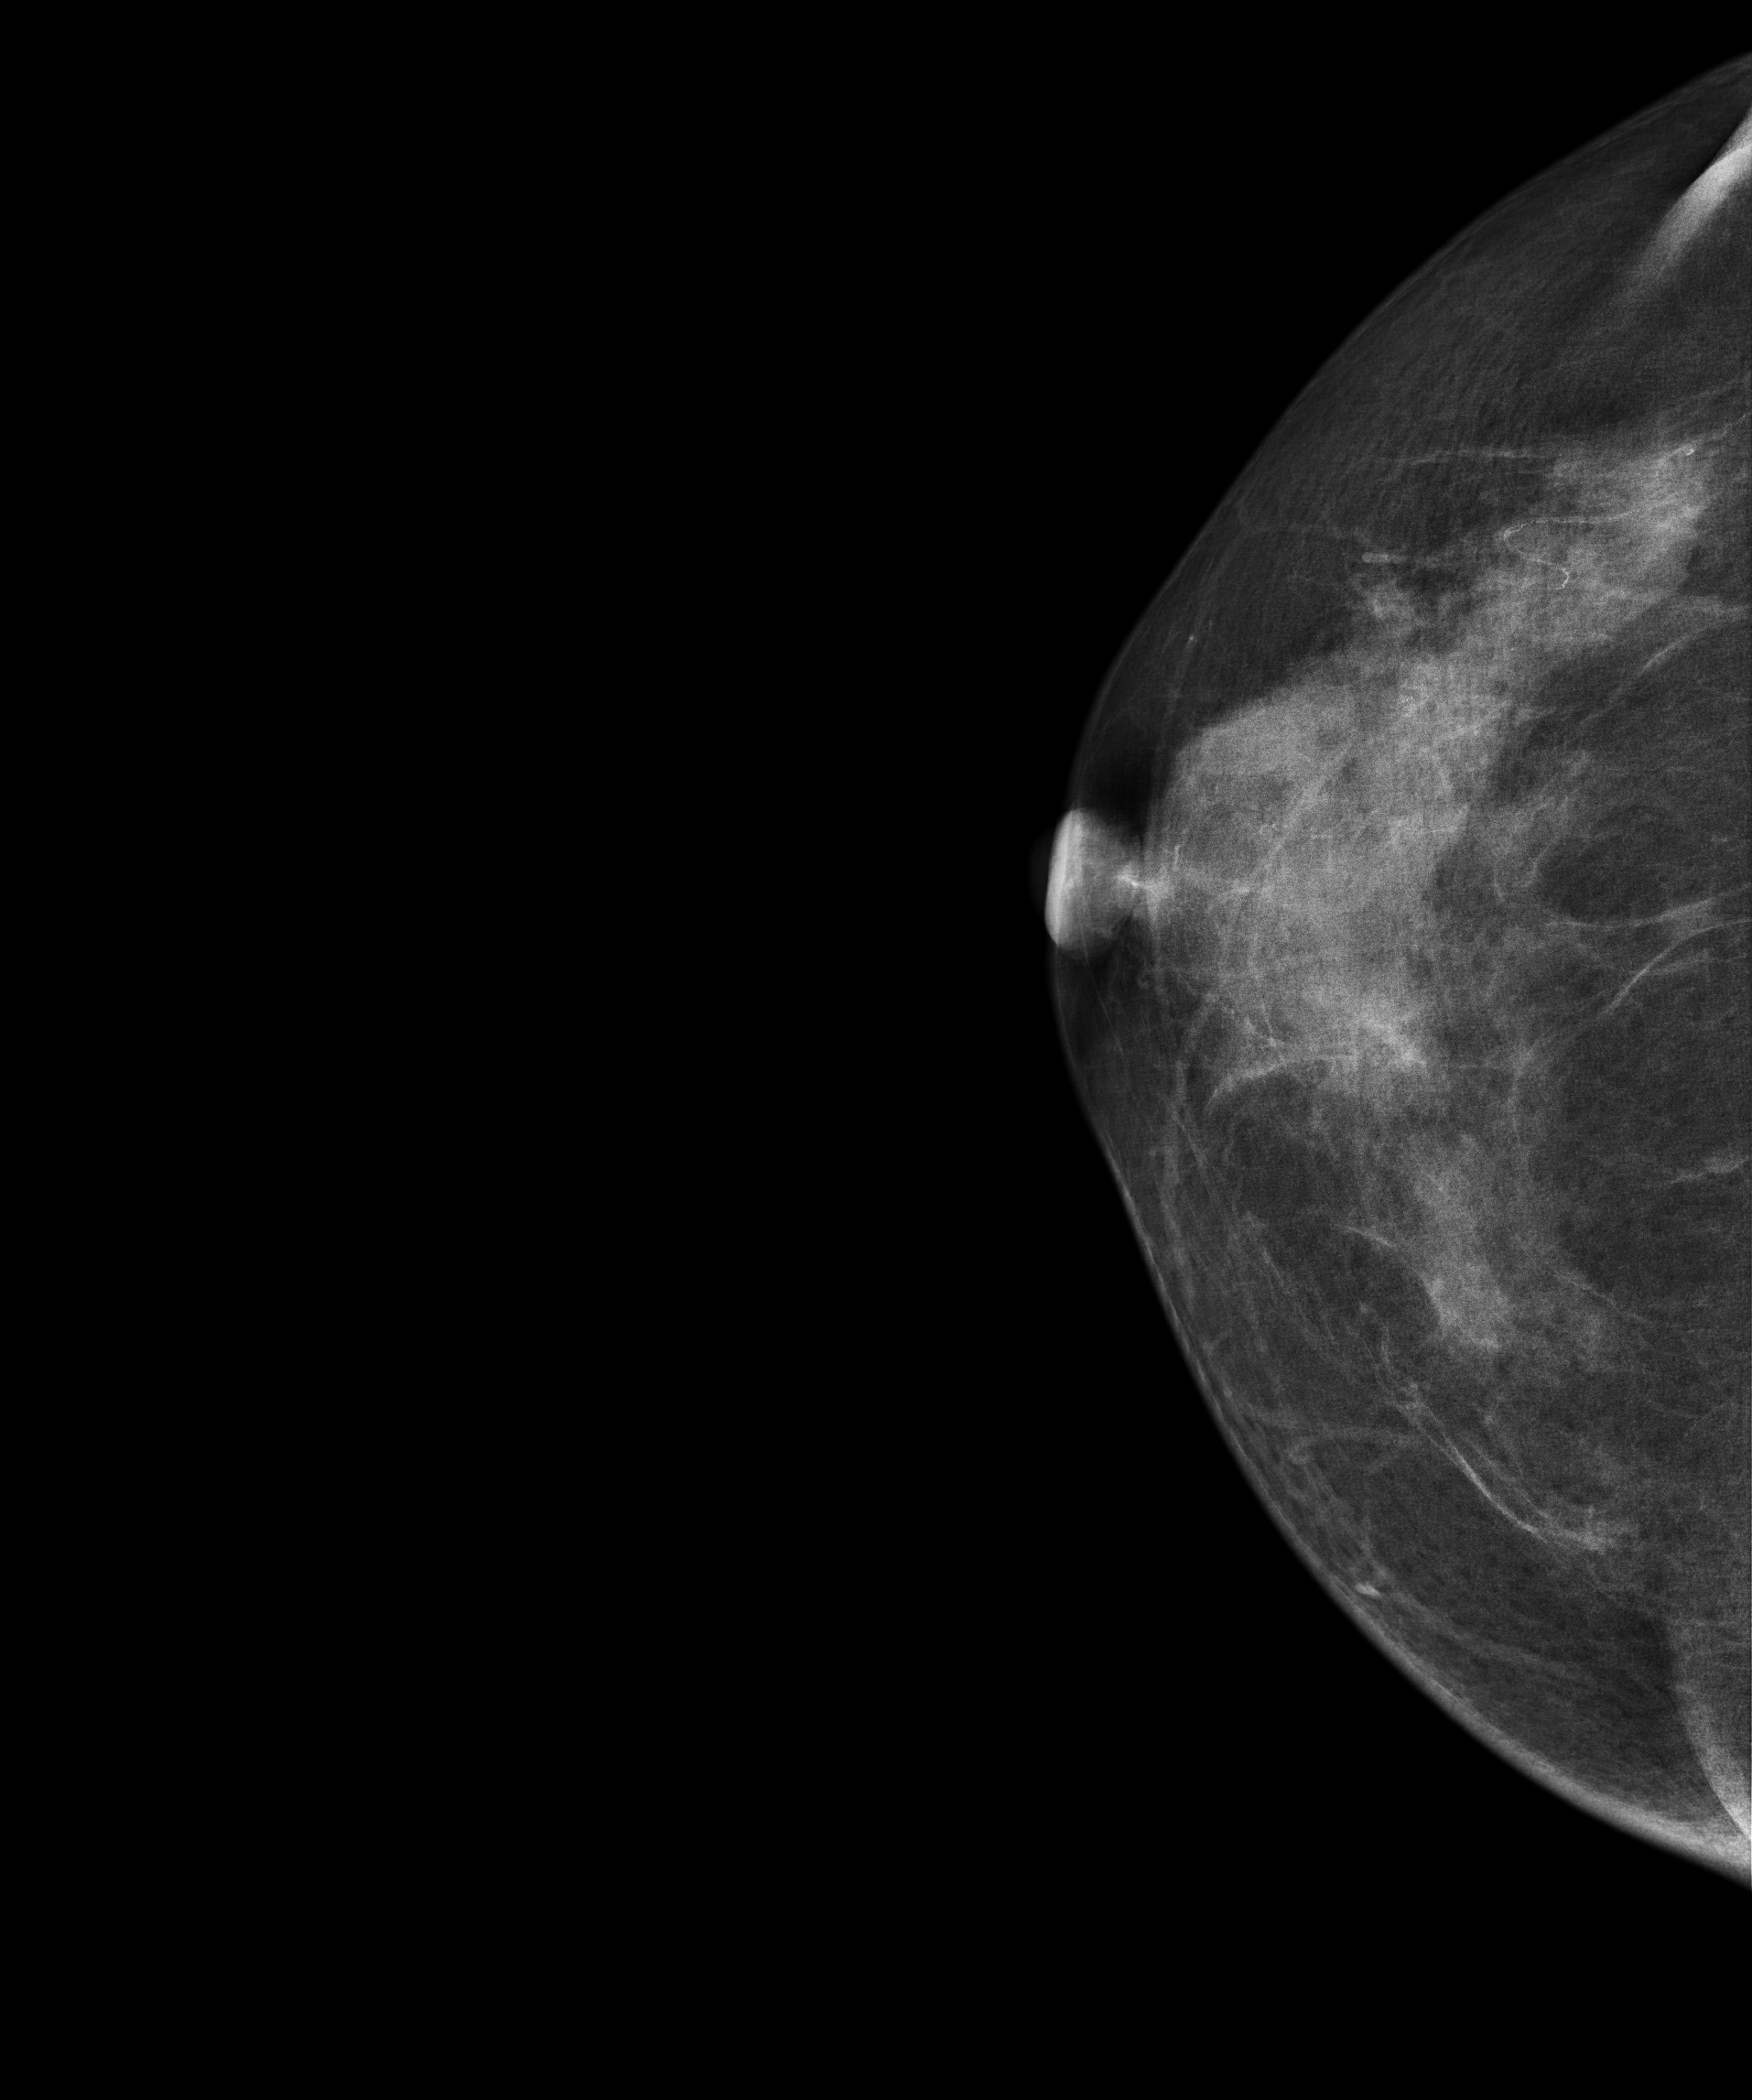
Digital mammography. Right breast, CC projection. Patient age 57.
Contralateral breast — no documented abnormality on this side.